Mammogram, left breast, MLO view. Patient age 44.
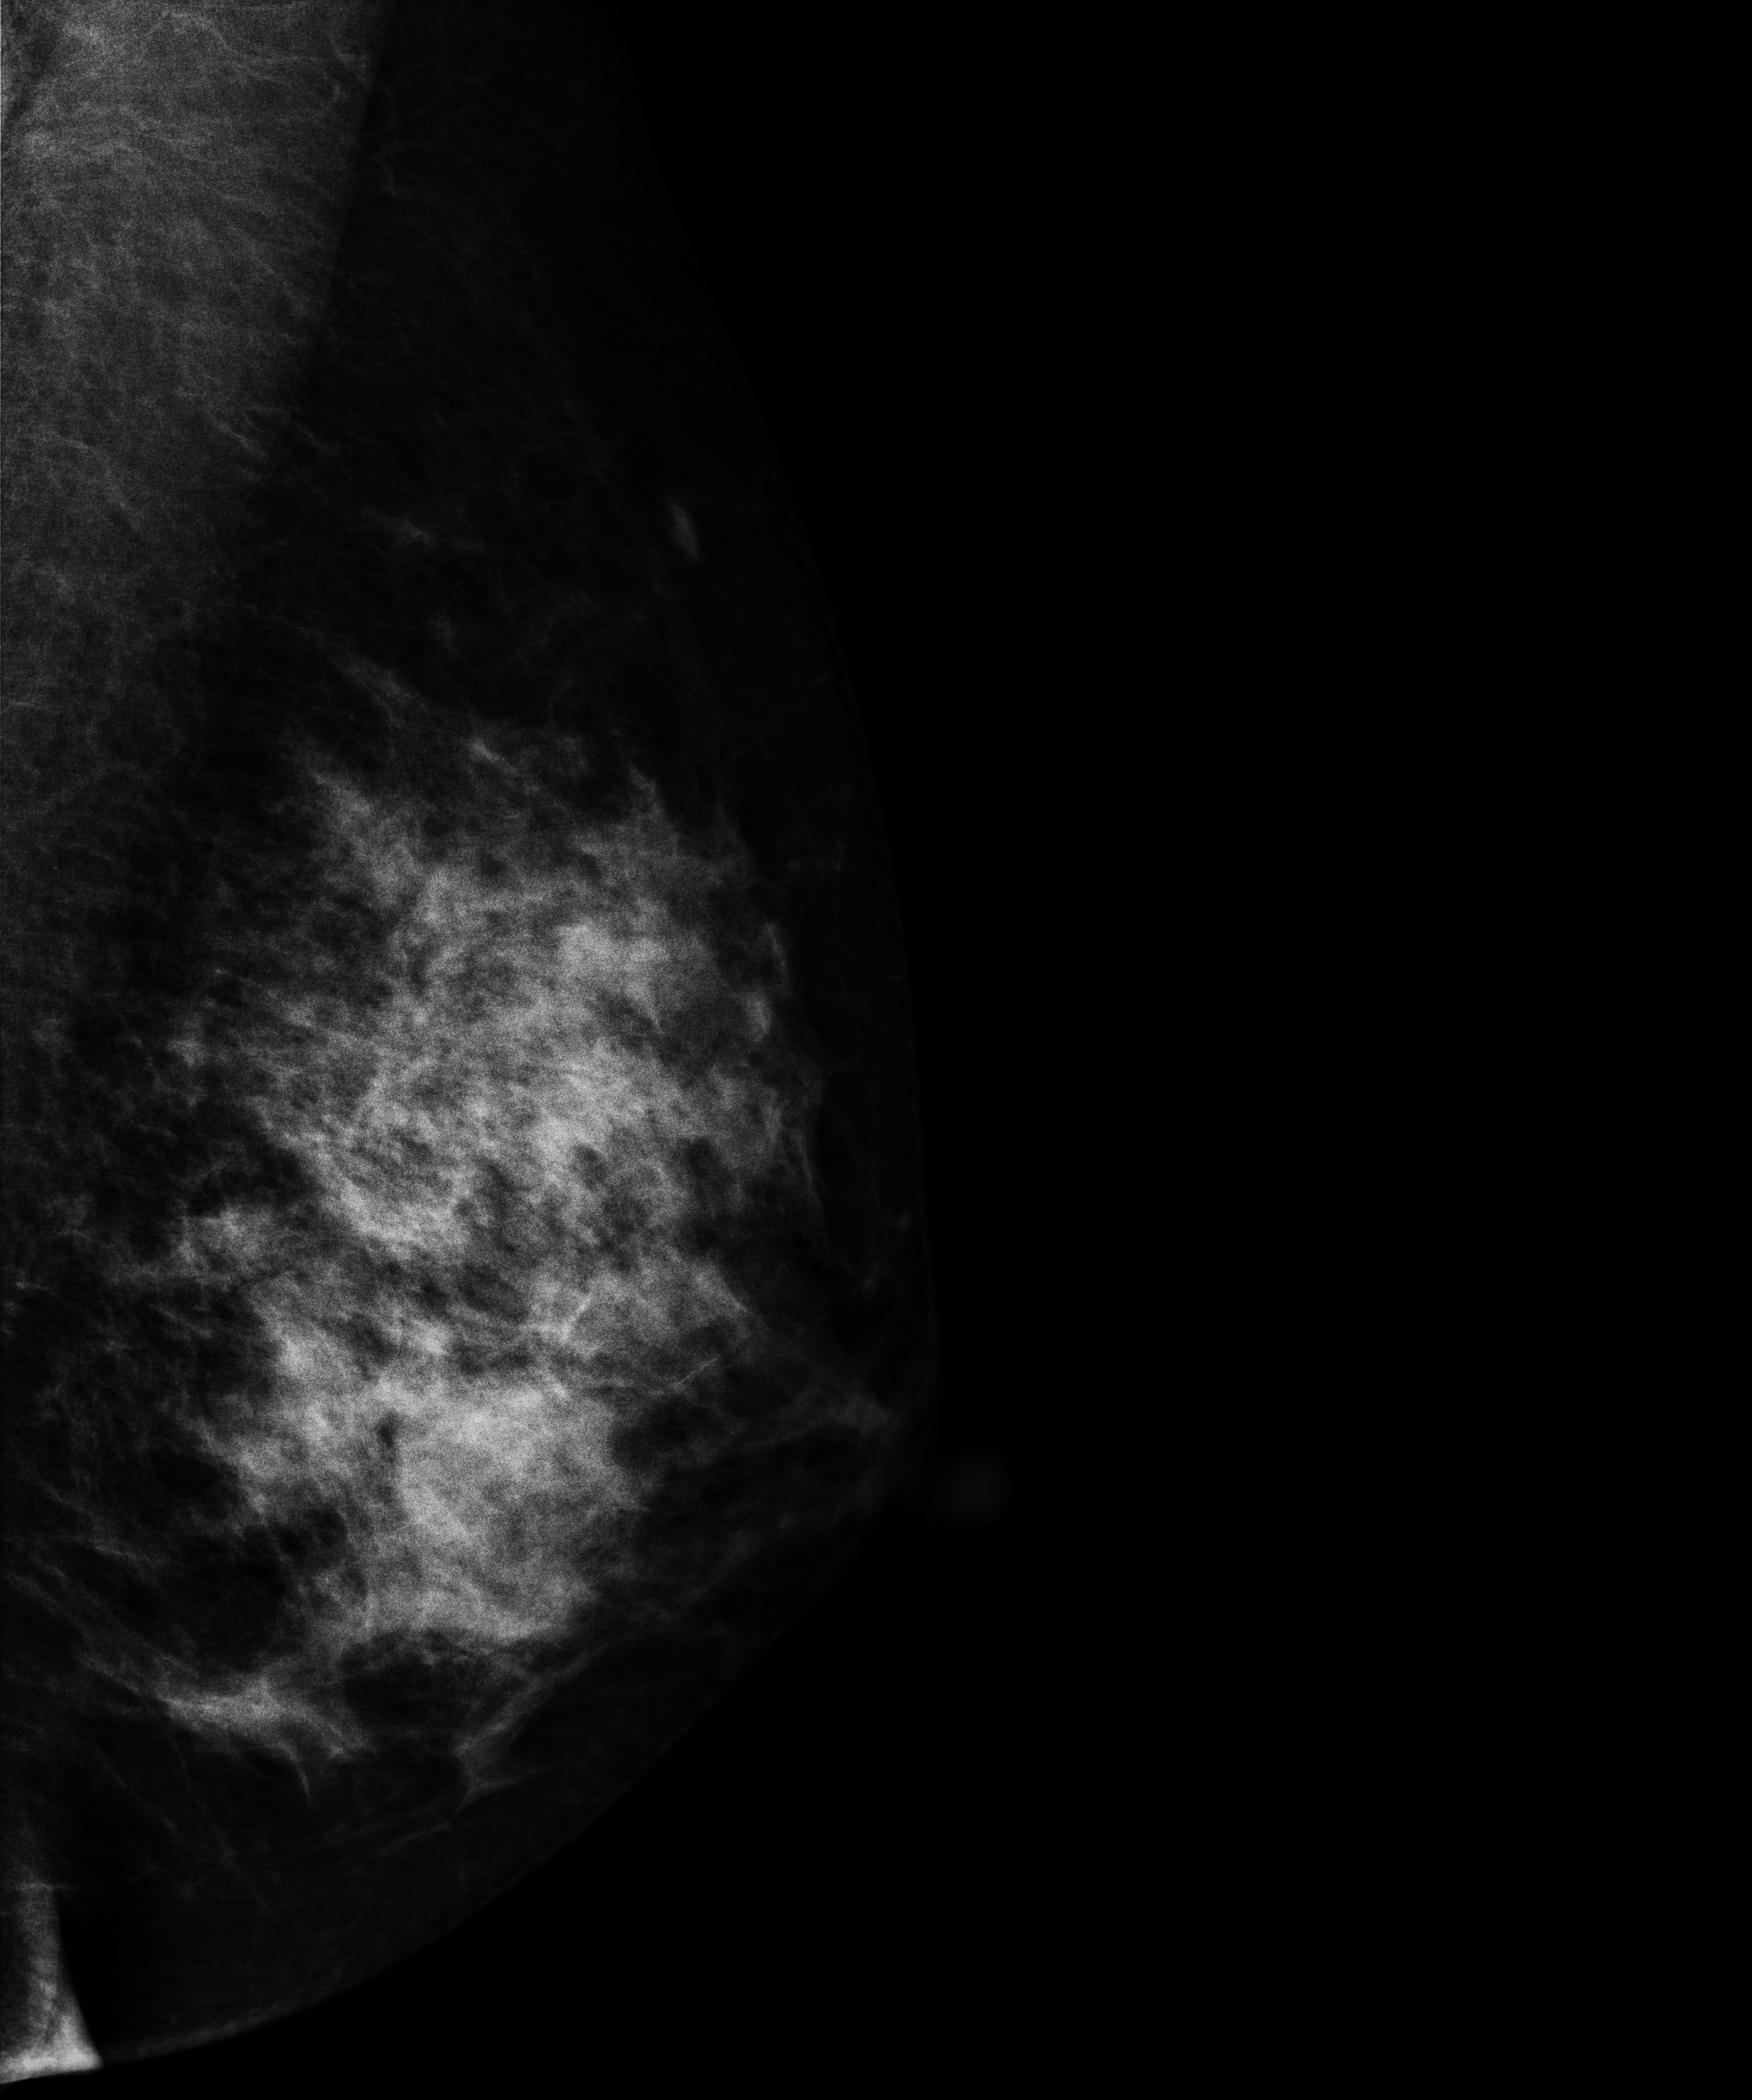
This breast has a mass, pathology-confirmed malignant. Molecular subtype: luminal B.